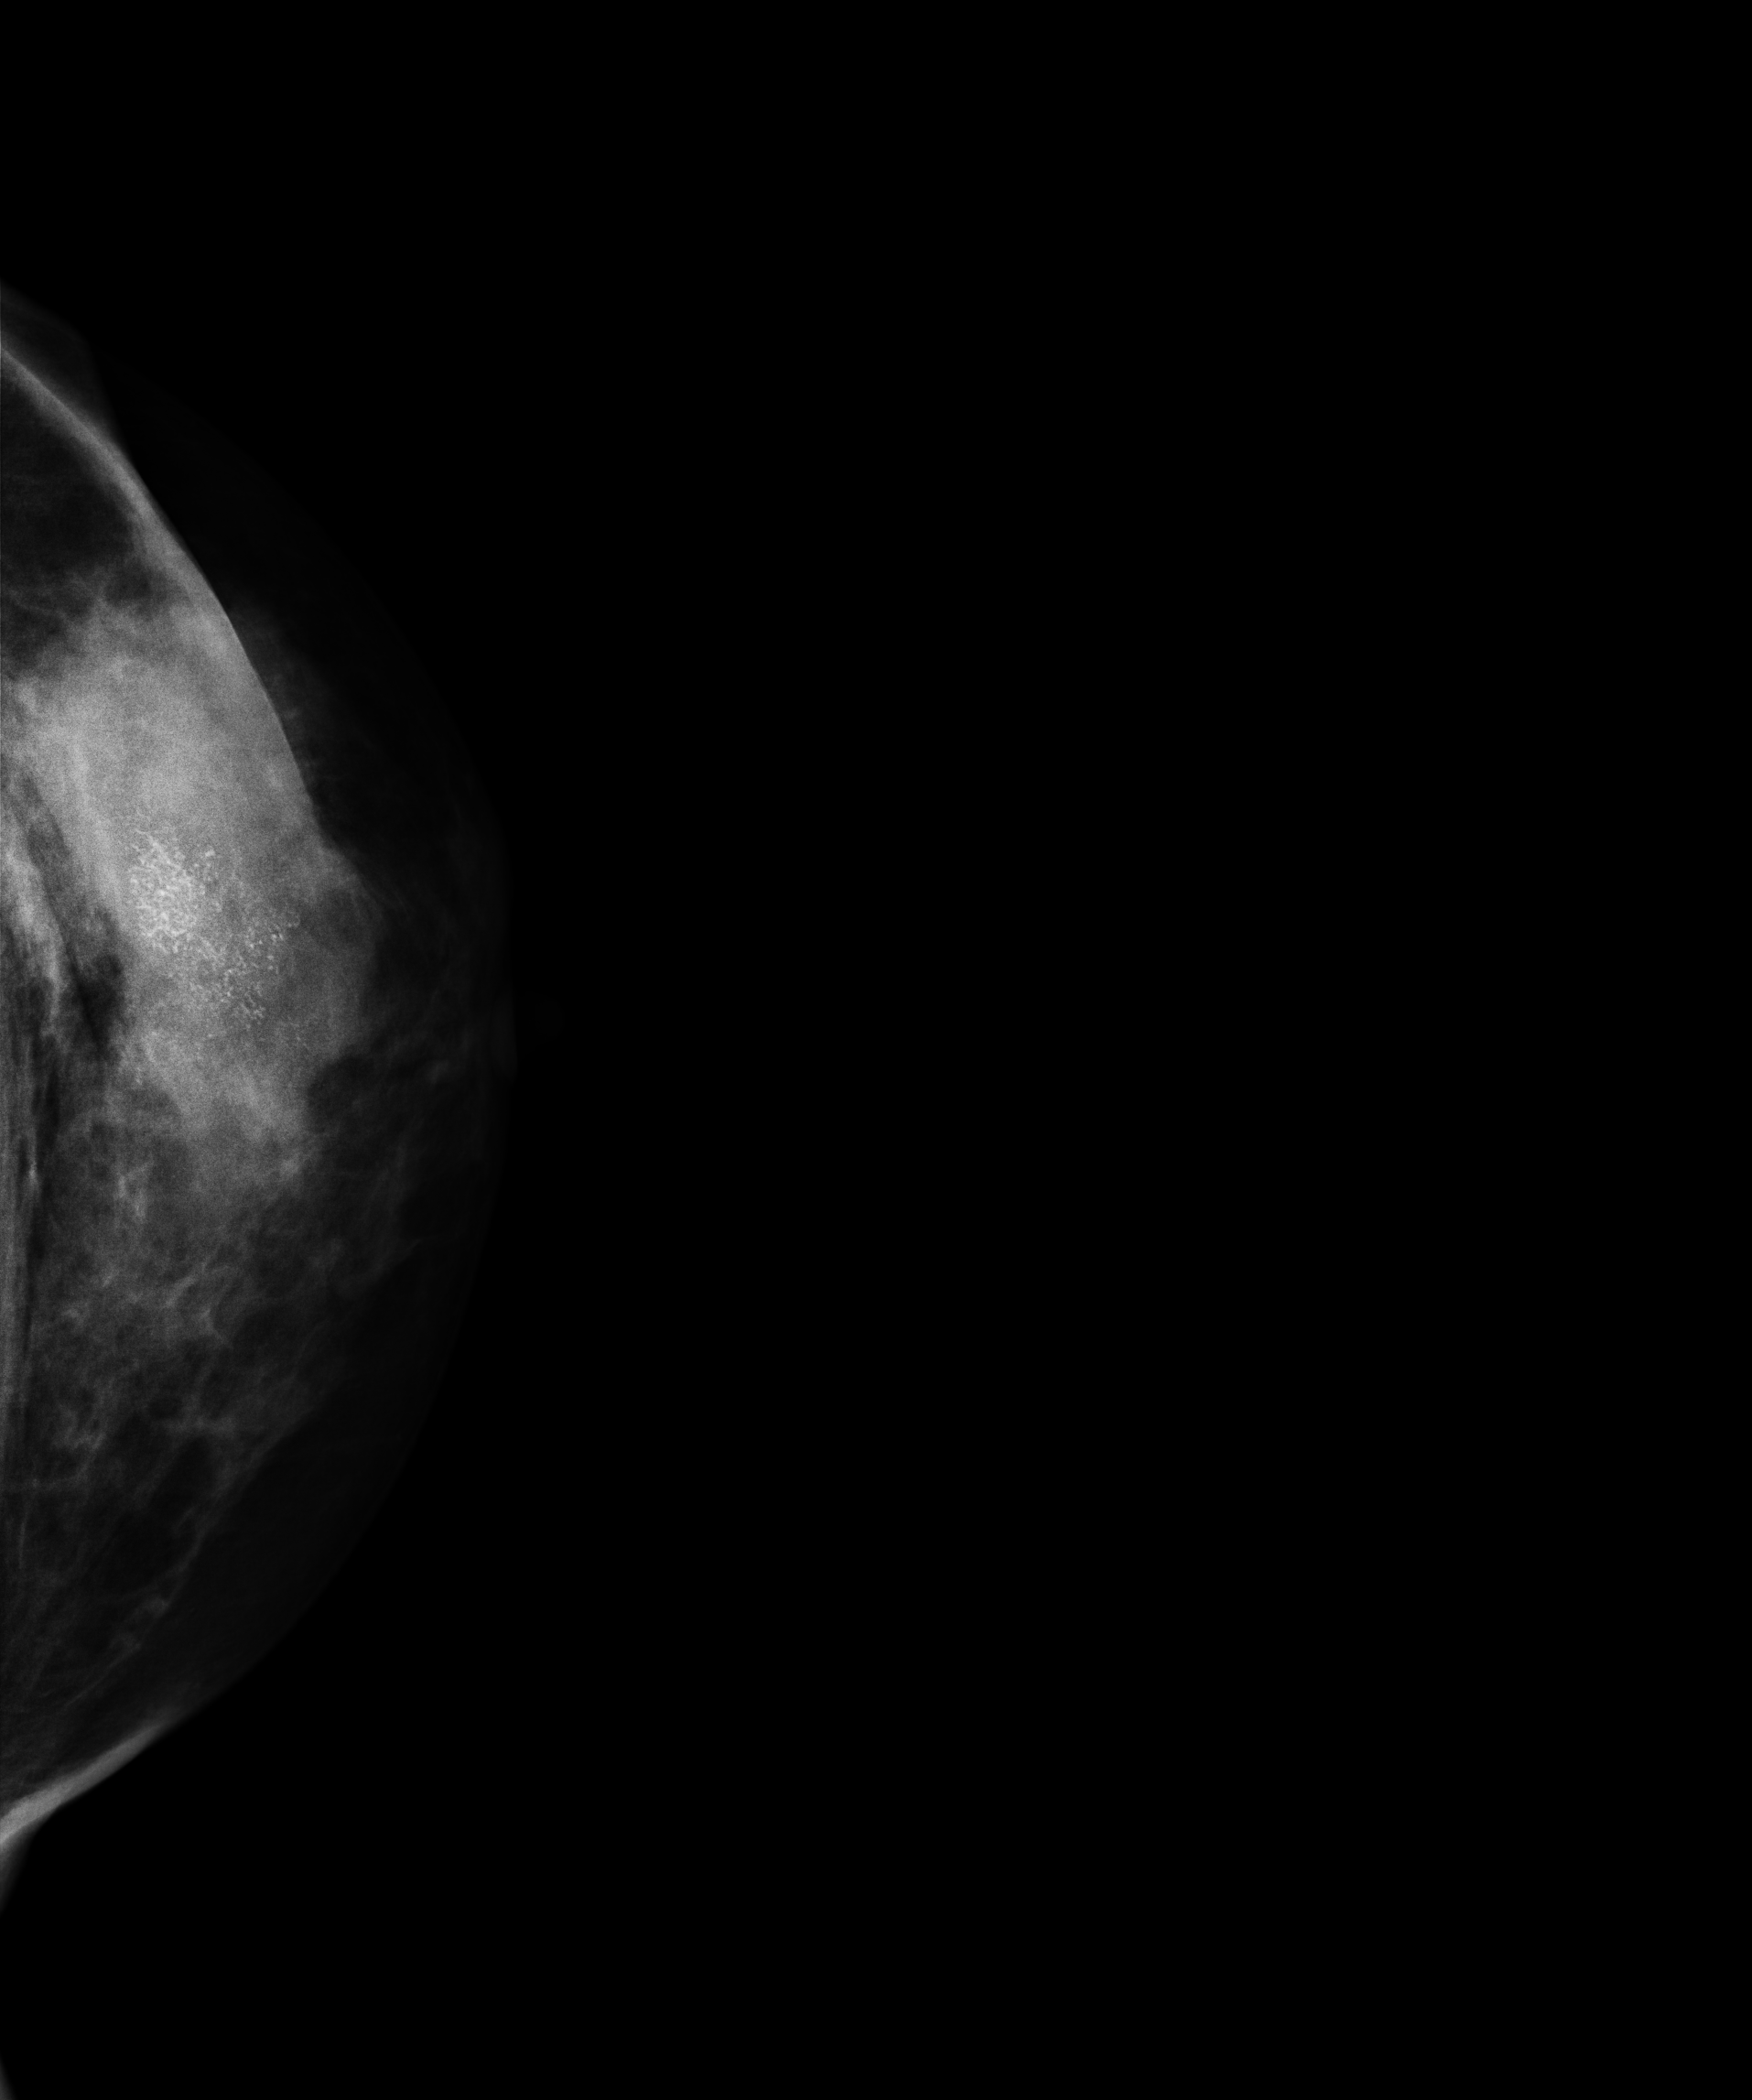
Mammogram, left breast, cranio-caudal view. 49-year-old patient.
This breast has a mass and calcifications, biopsy-proven malignant. Molecular subtype: luminal A.